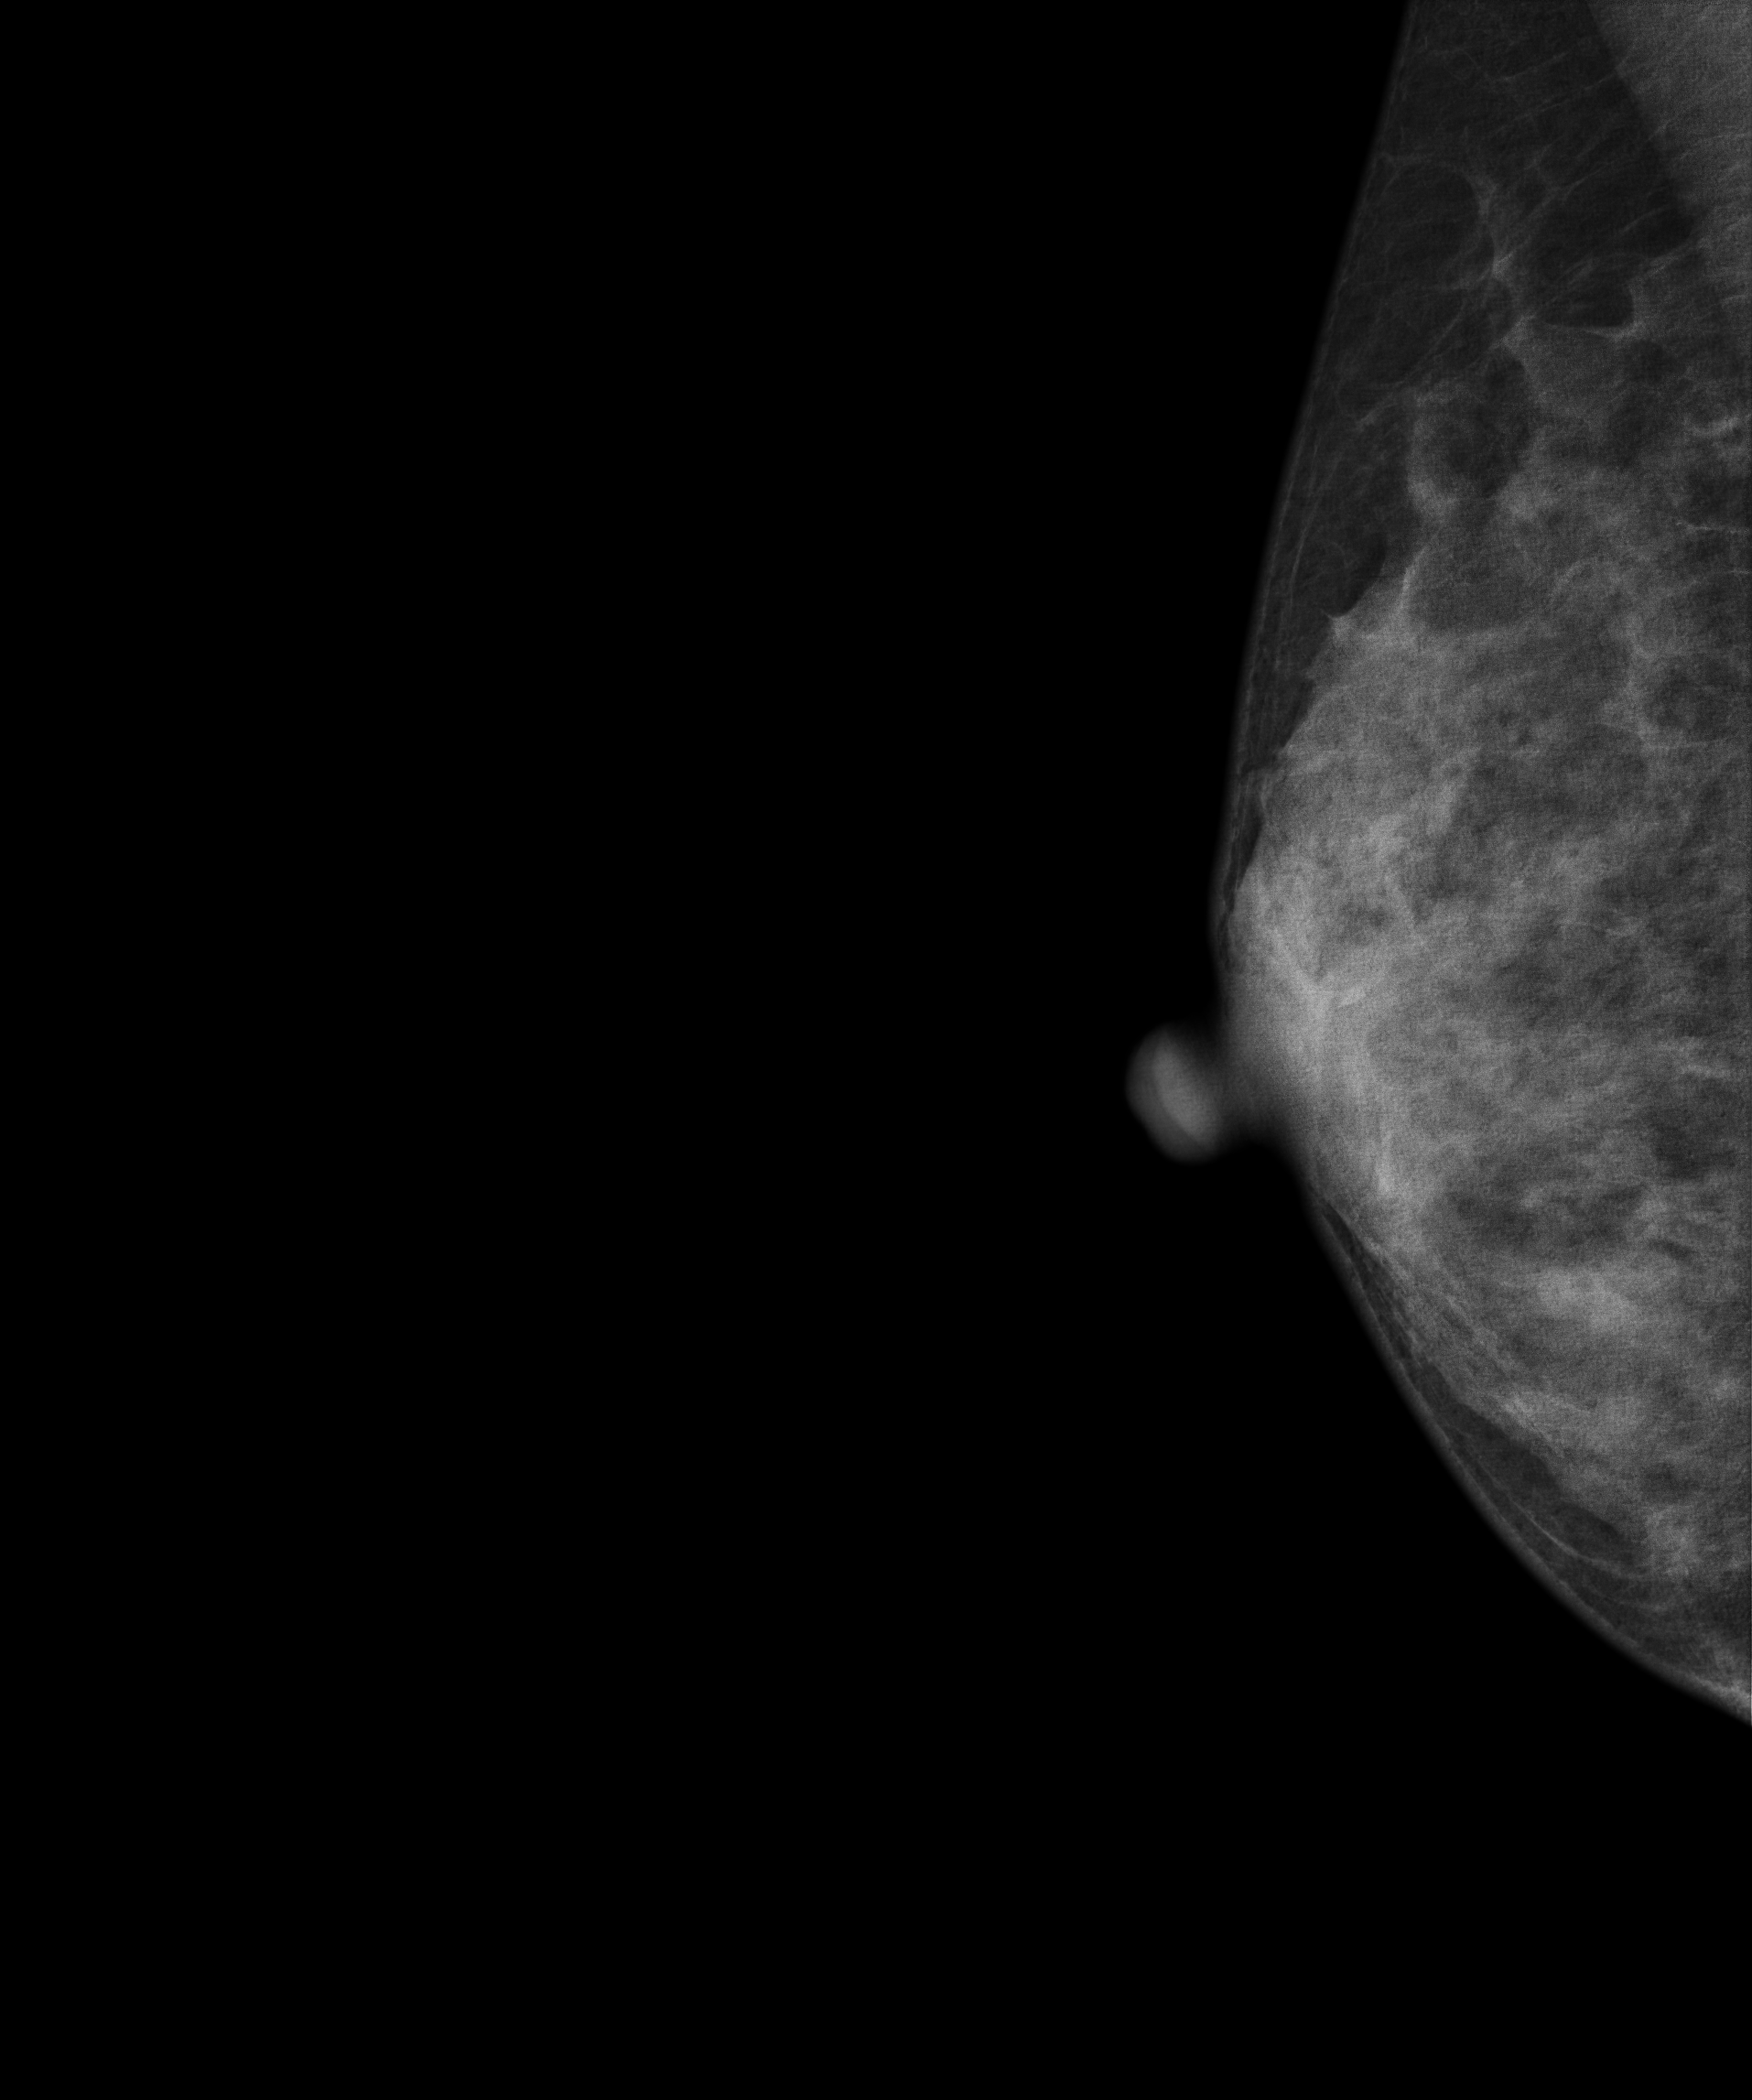
MLO mammogram of the right breast. 45 y/o patient.
This breast has calcifications, pathology-confirmed benign.